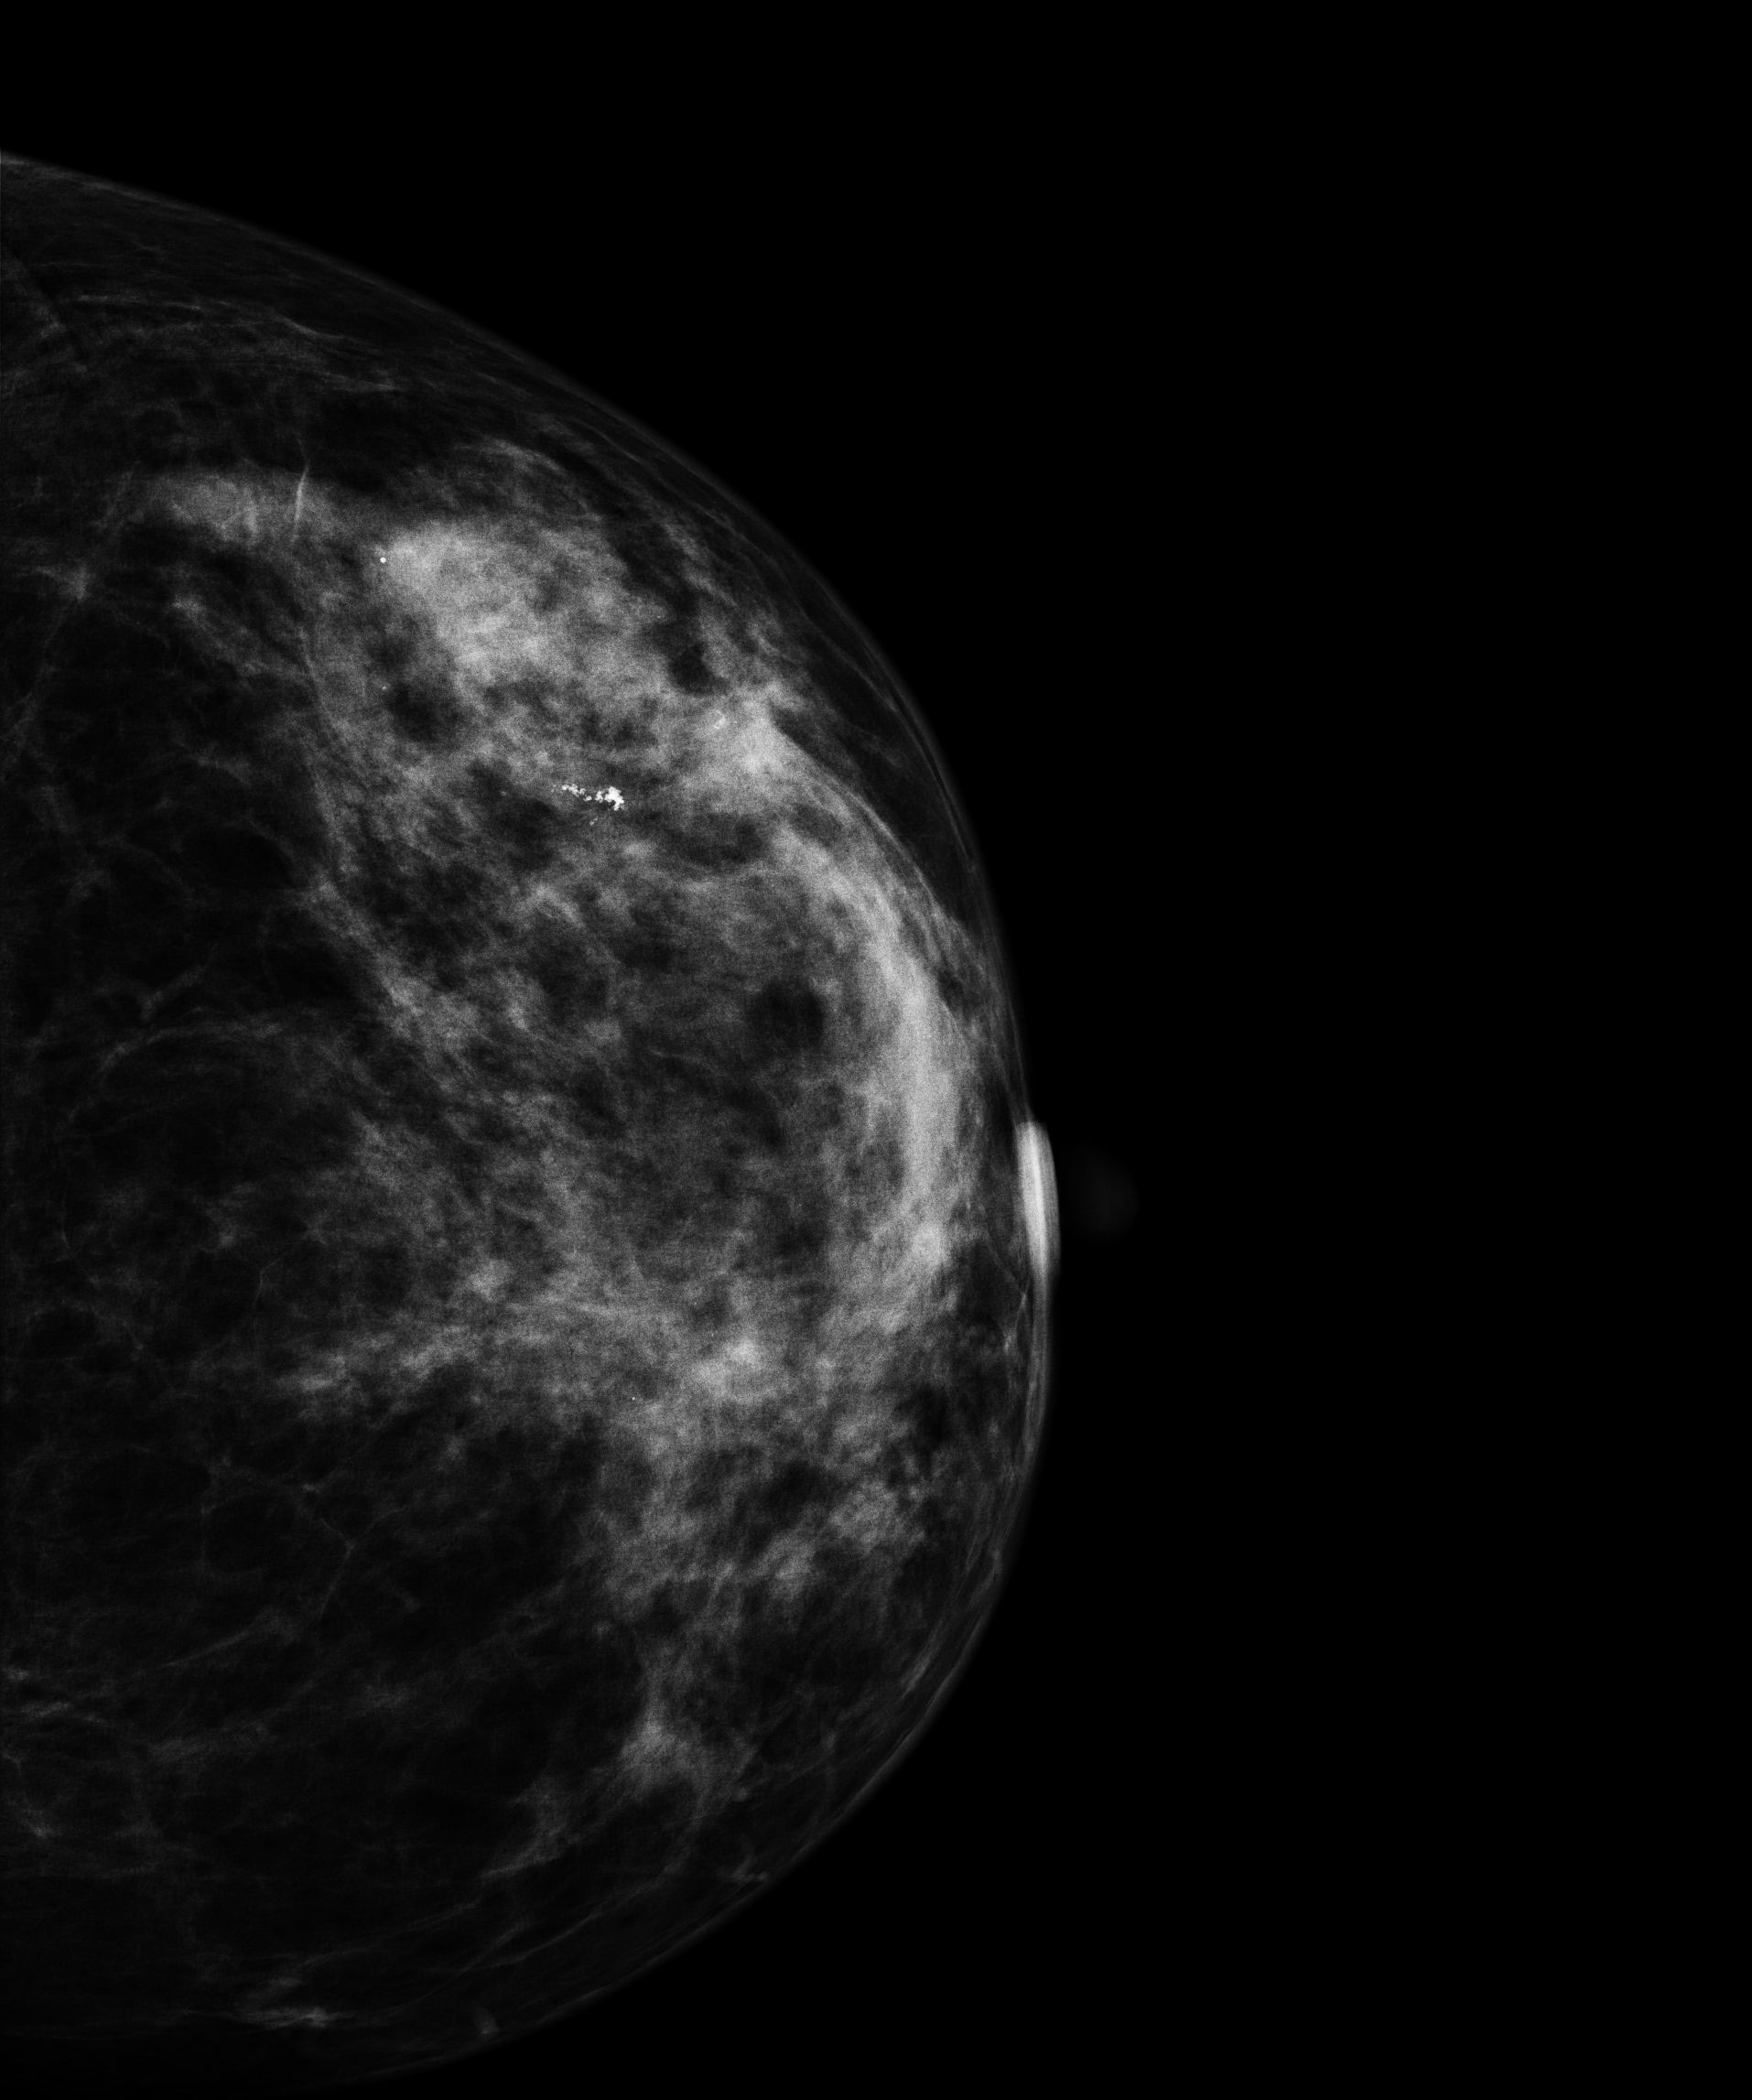
Mammogram, left breast, CC view. 38-year-old patient.
This breast has calcifications, pathology-confirmed benign.